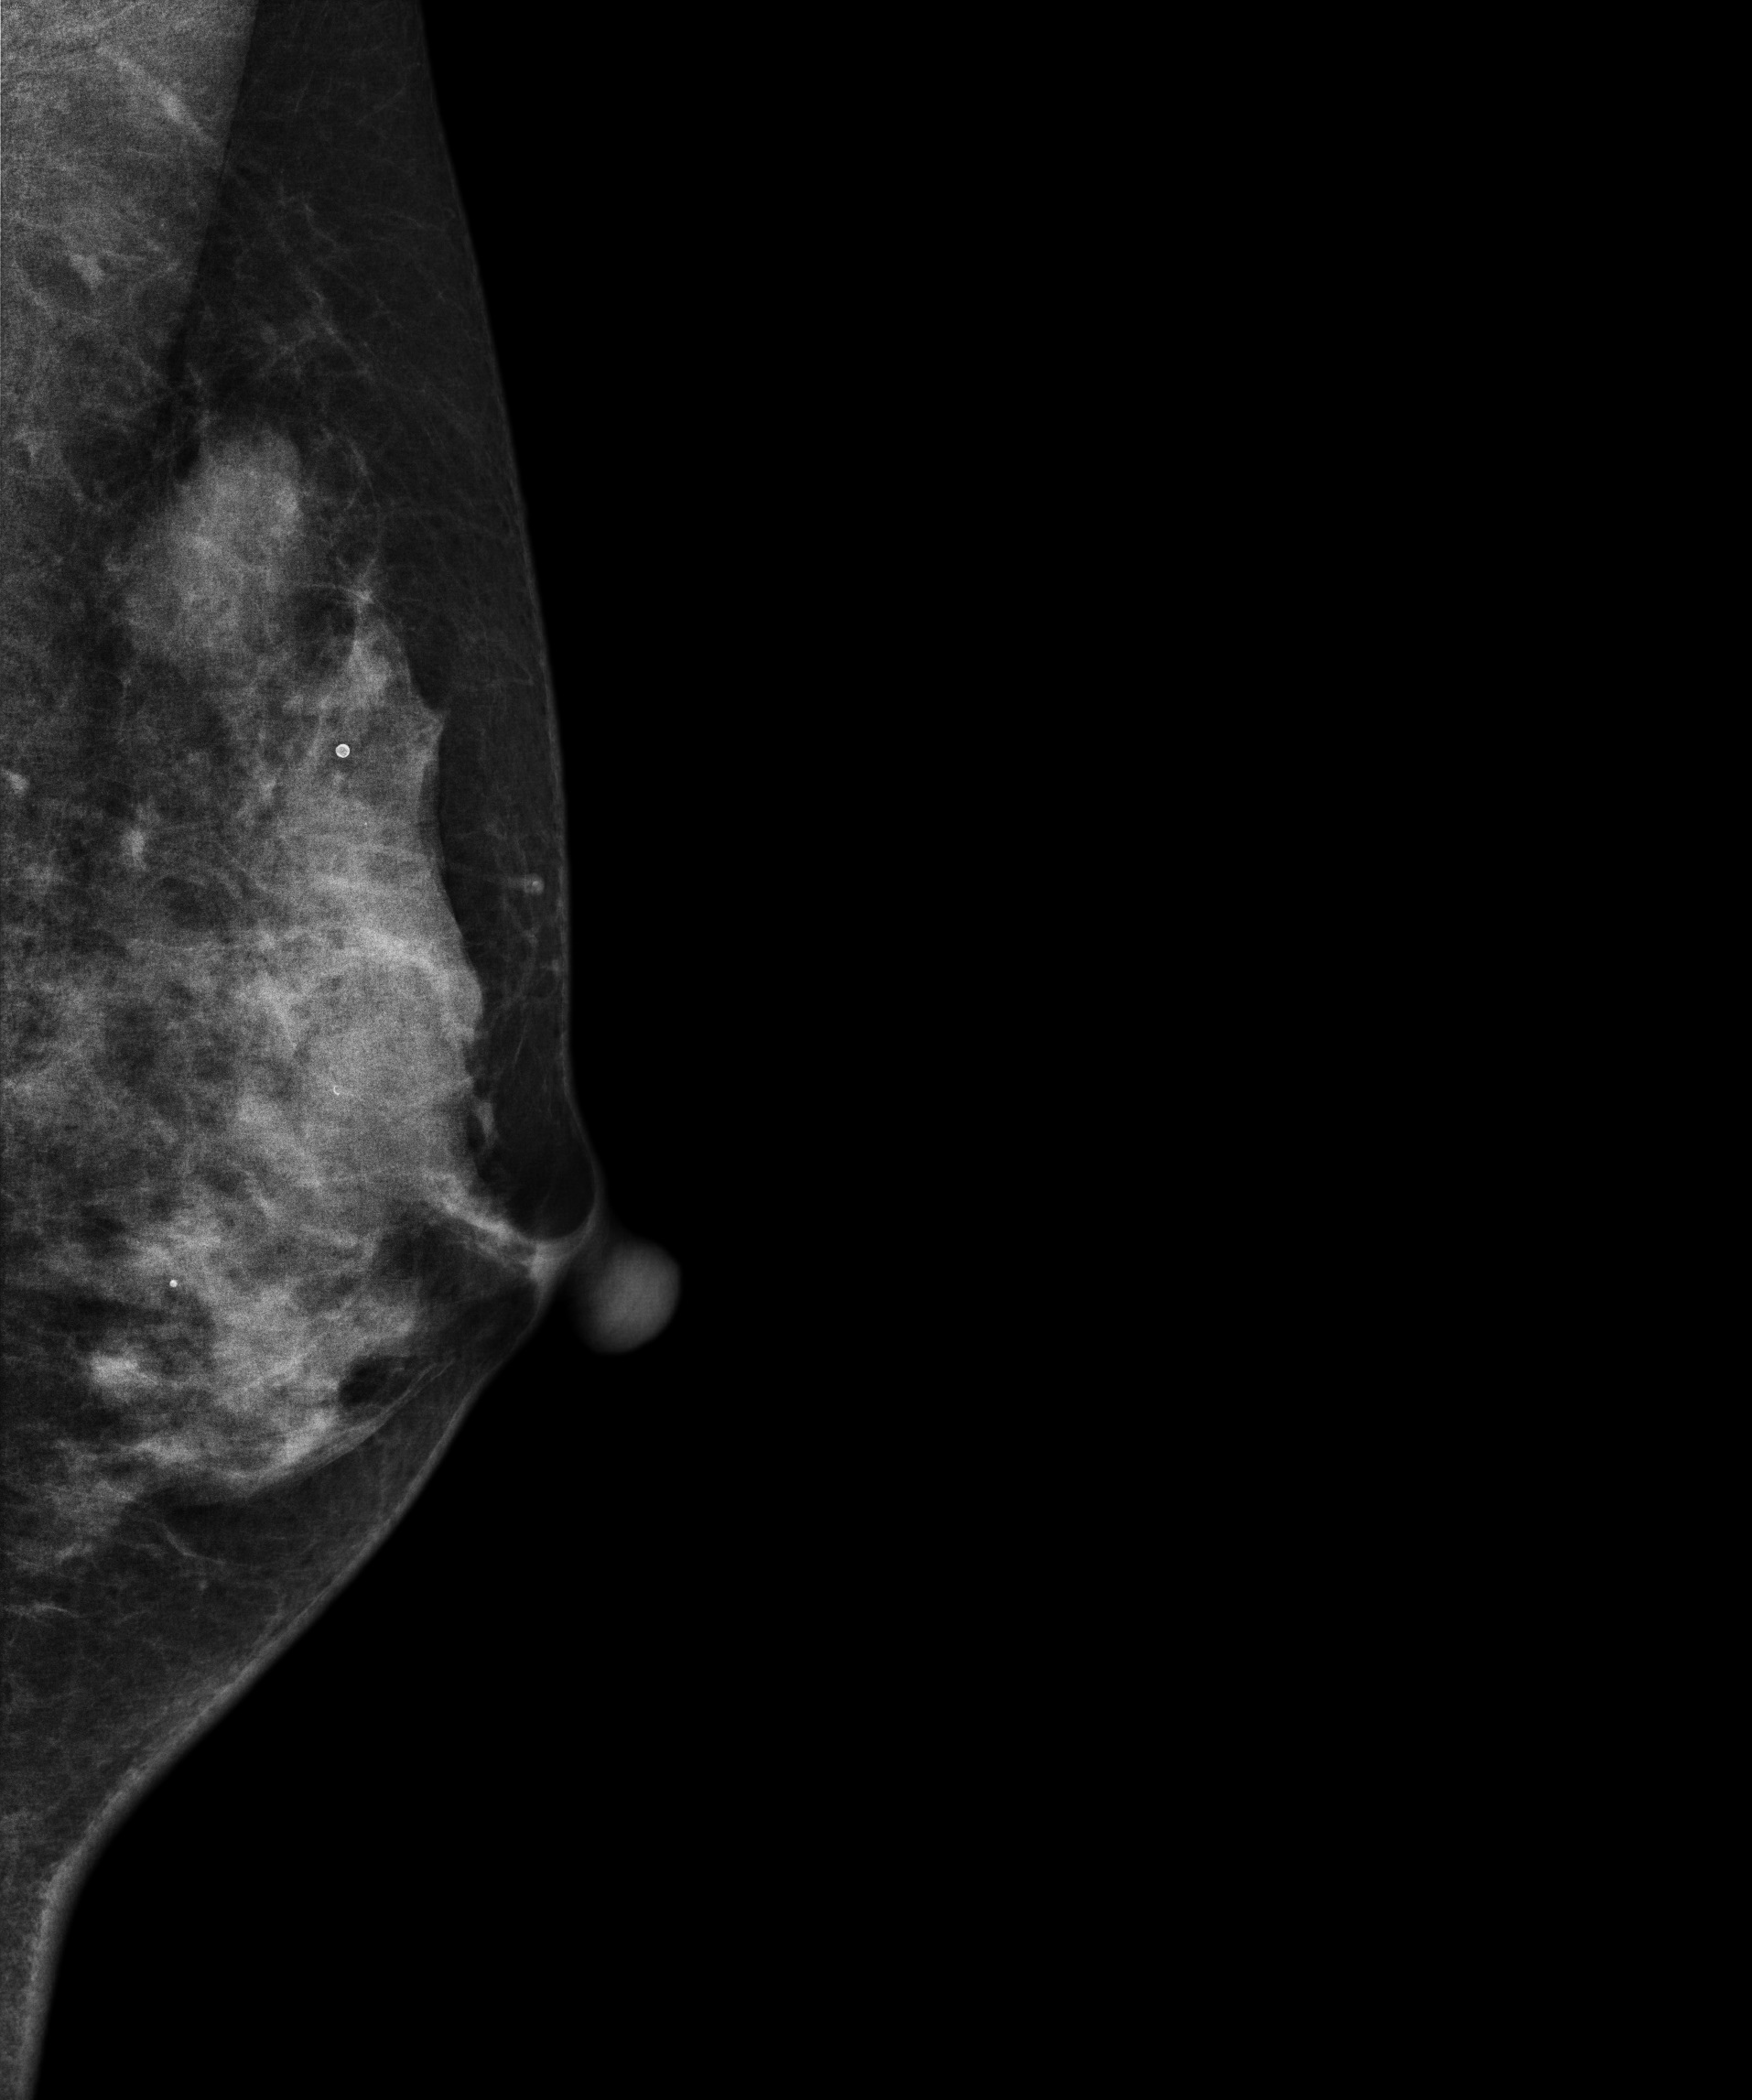
Left-breast mammogram, MLO. 39-year-old patient.
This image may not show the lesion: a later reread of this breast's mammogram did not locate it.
This breast has calcifications, pathology-confirmed malignant.